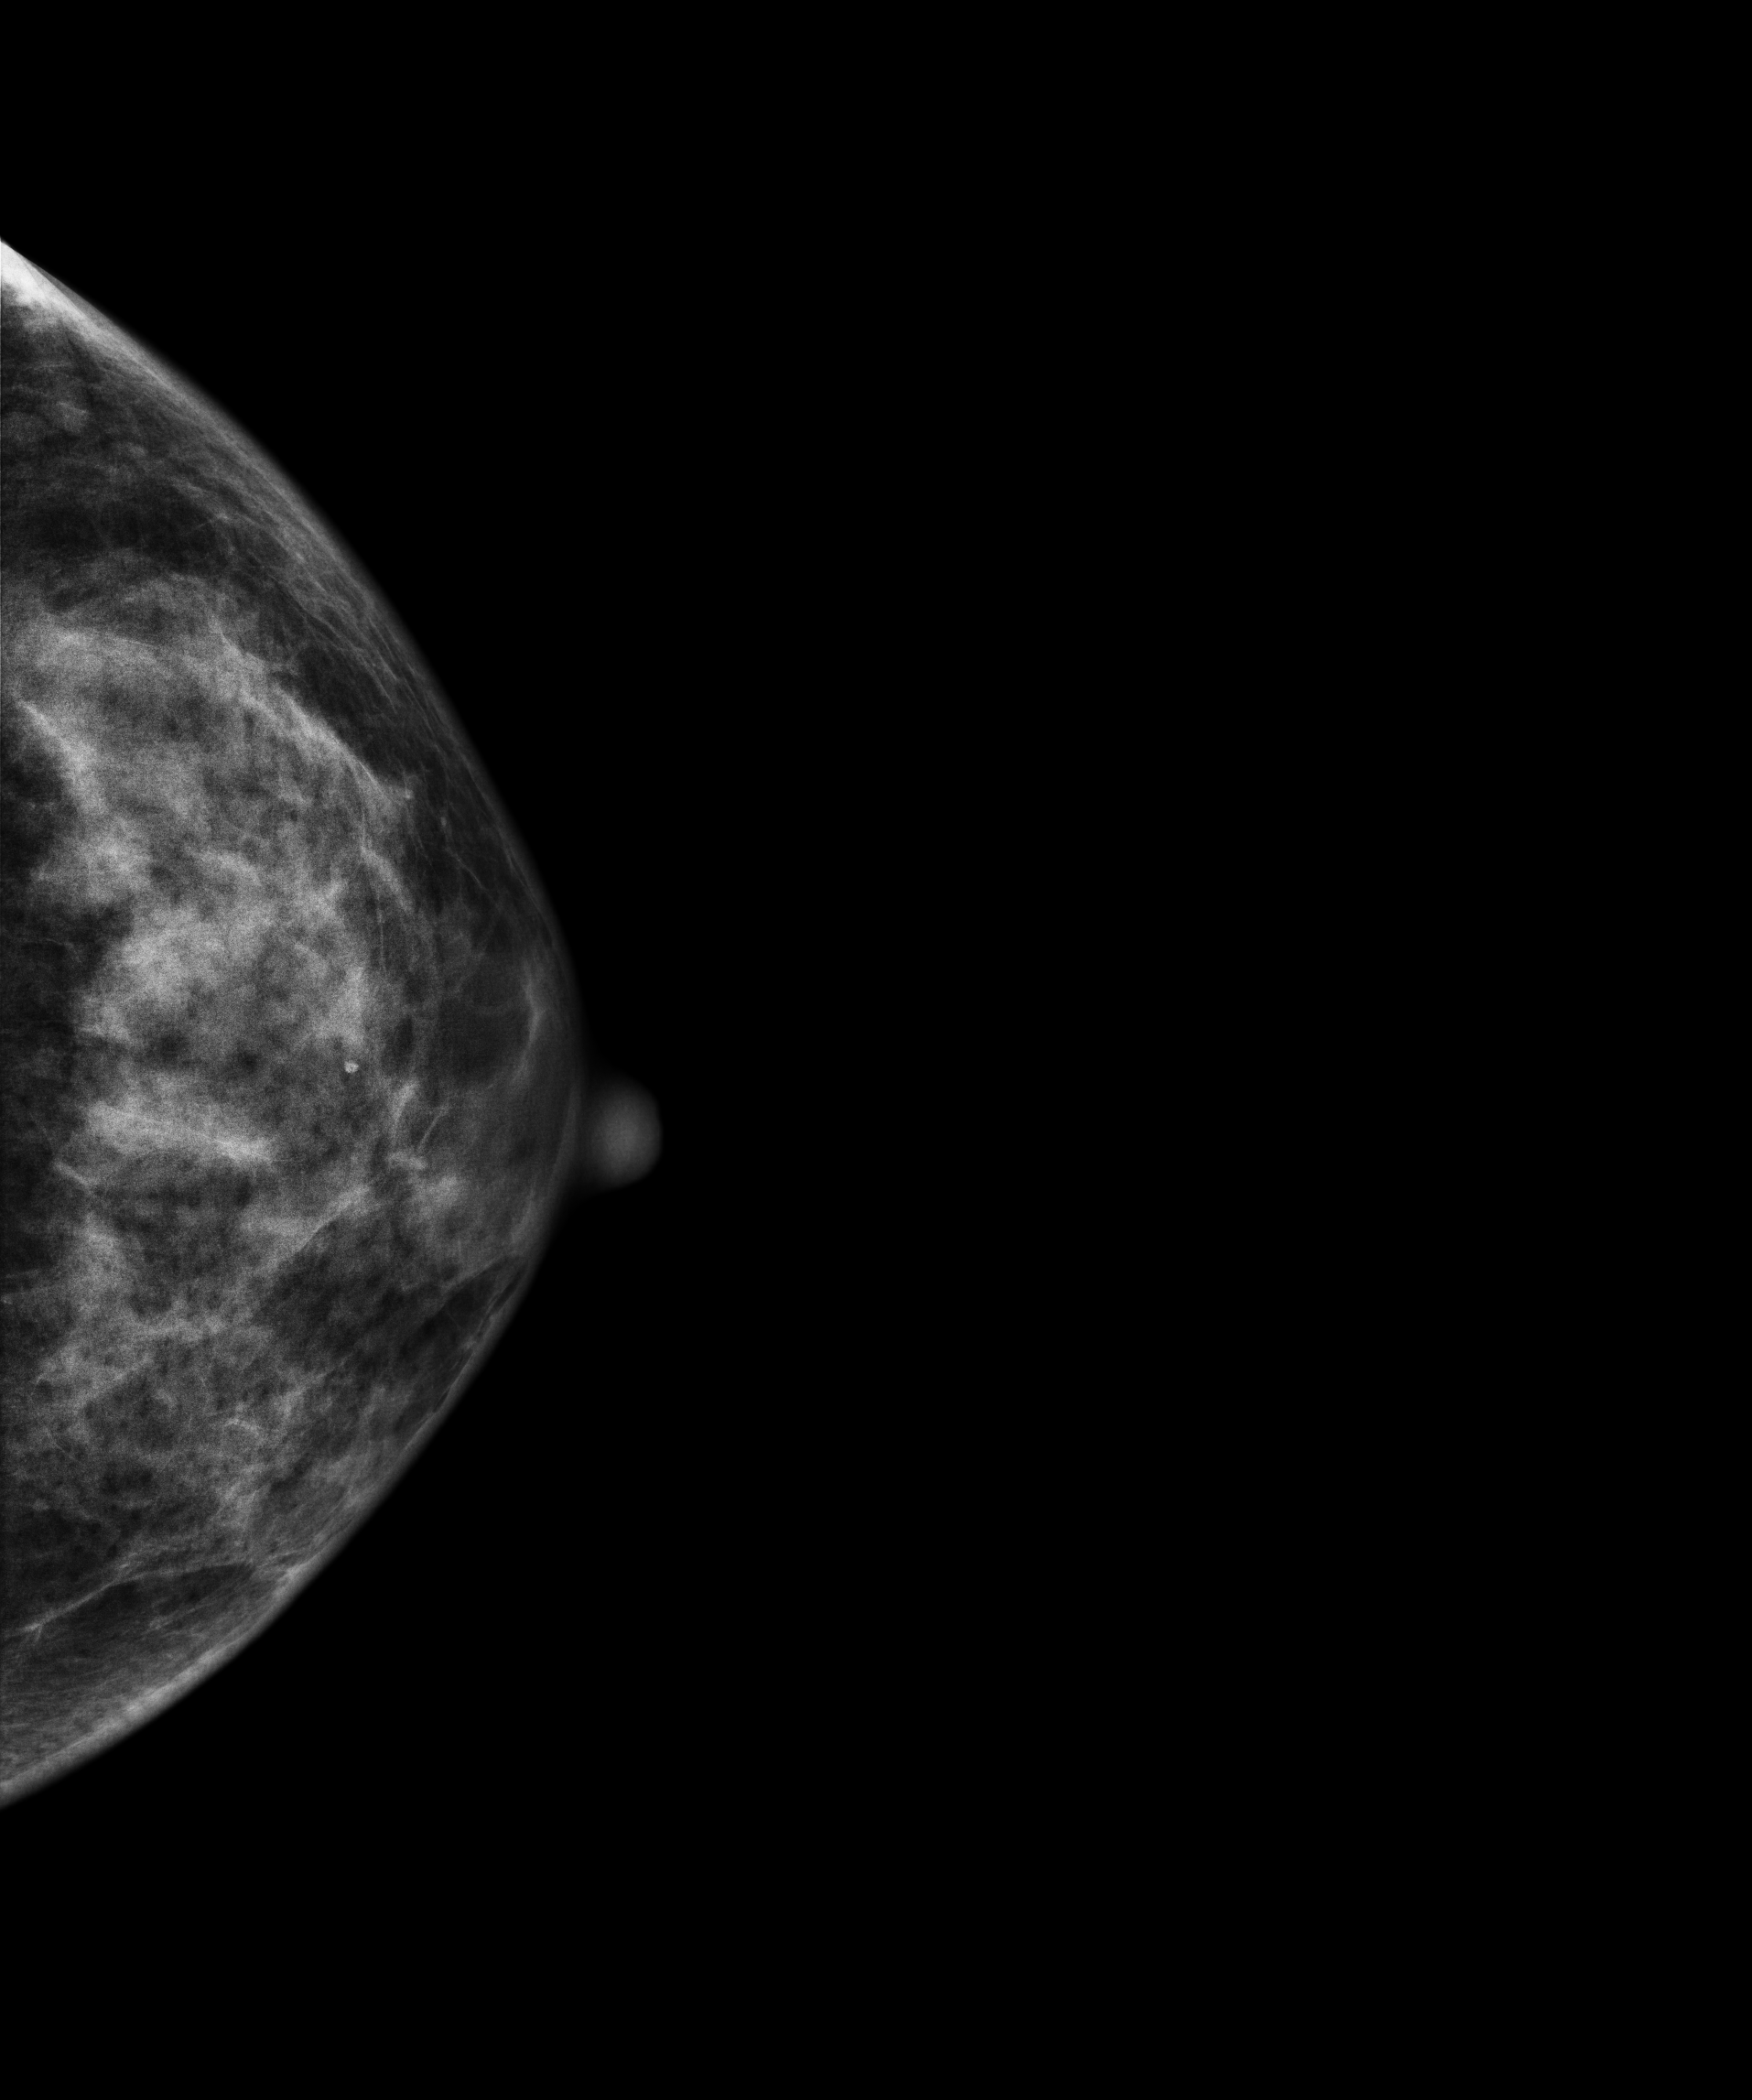
Mammogram — left CC. 38-year-old patient.
This breast has a mass, histologically confirmed benign.